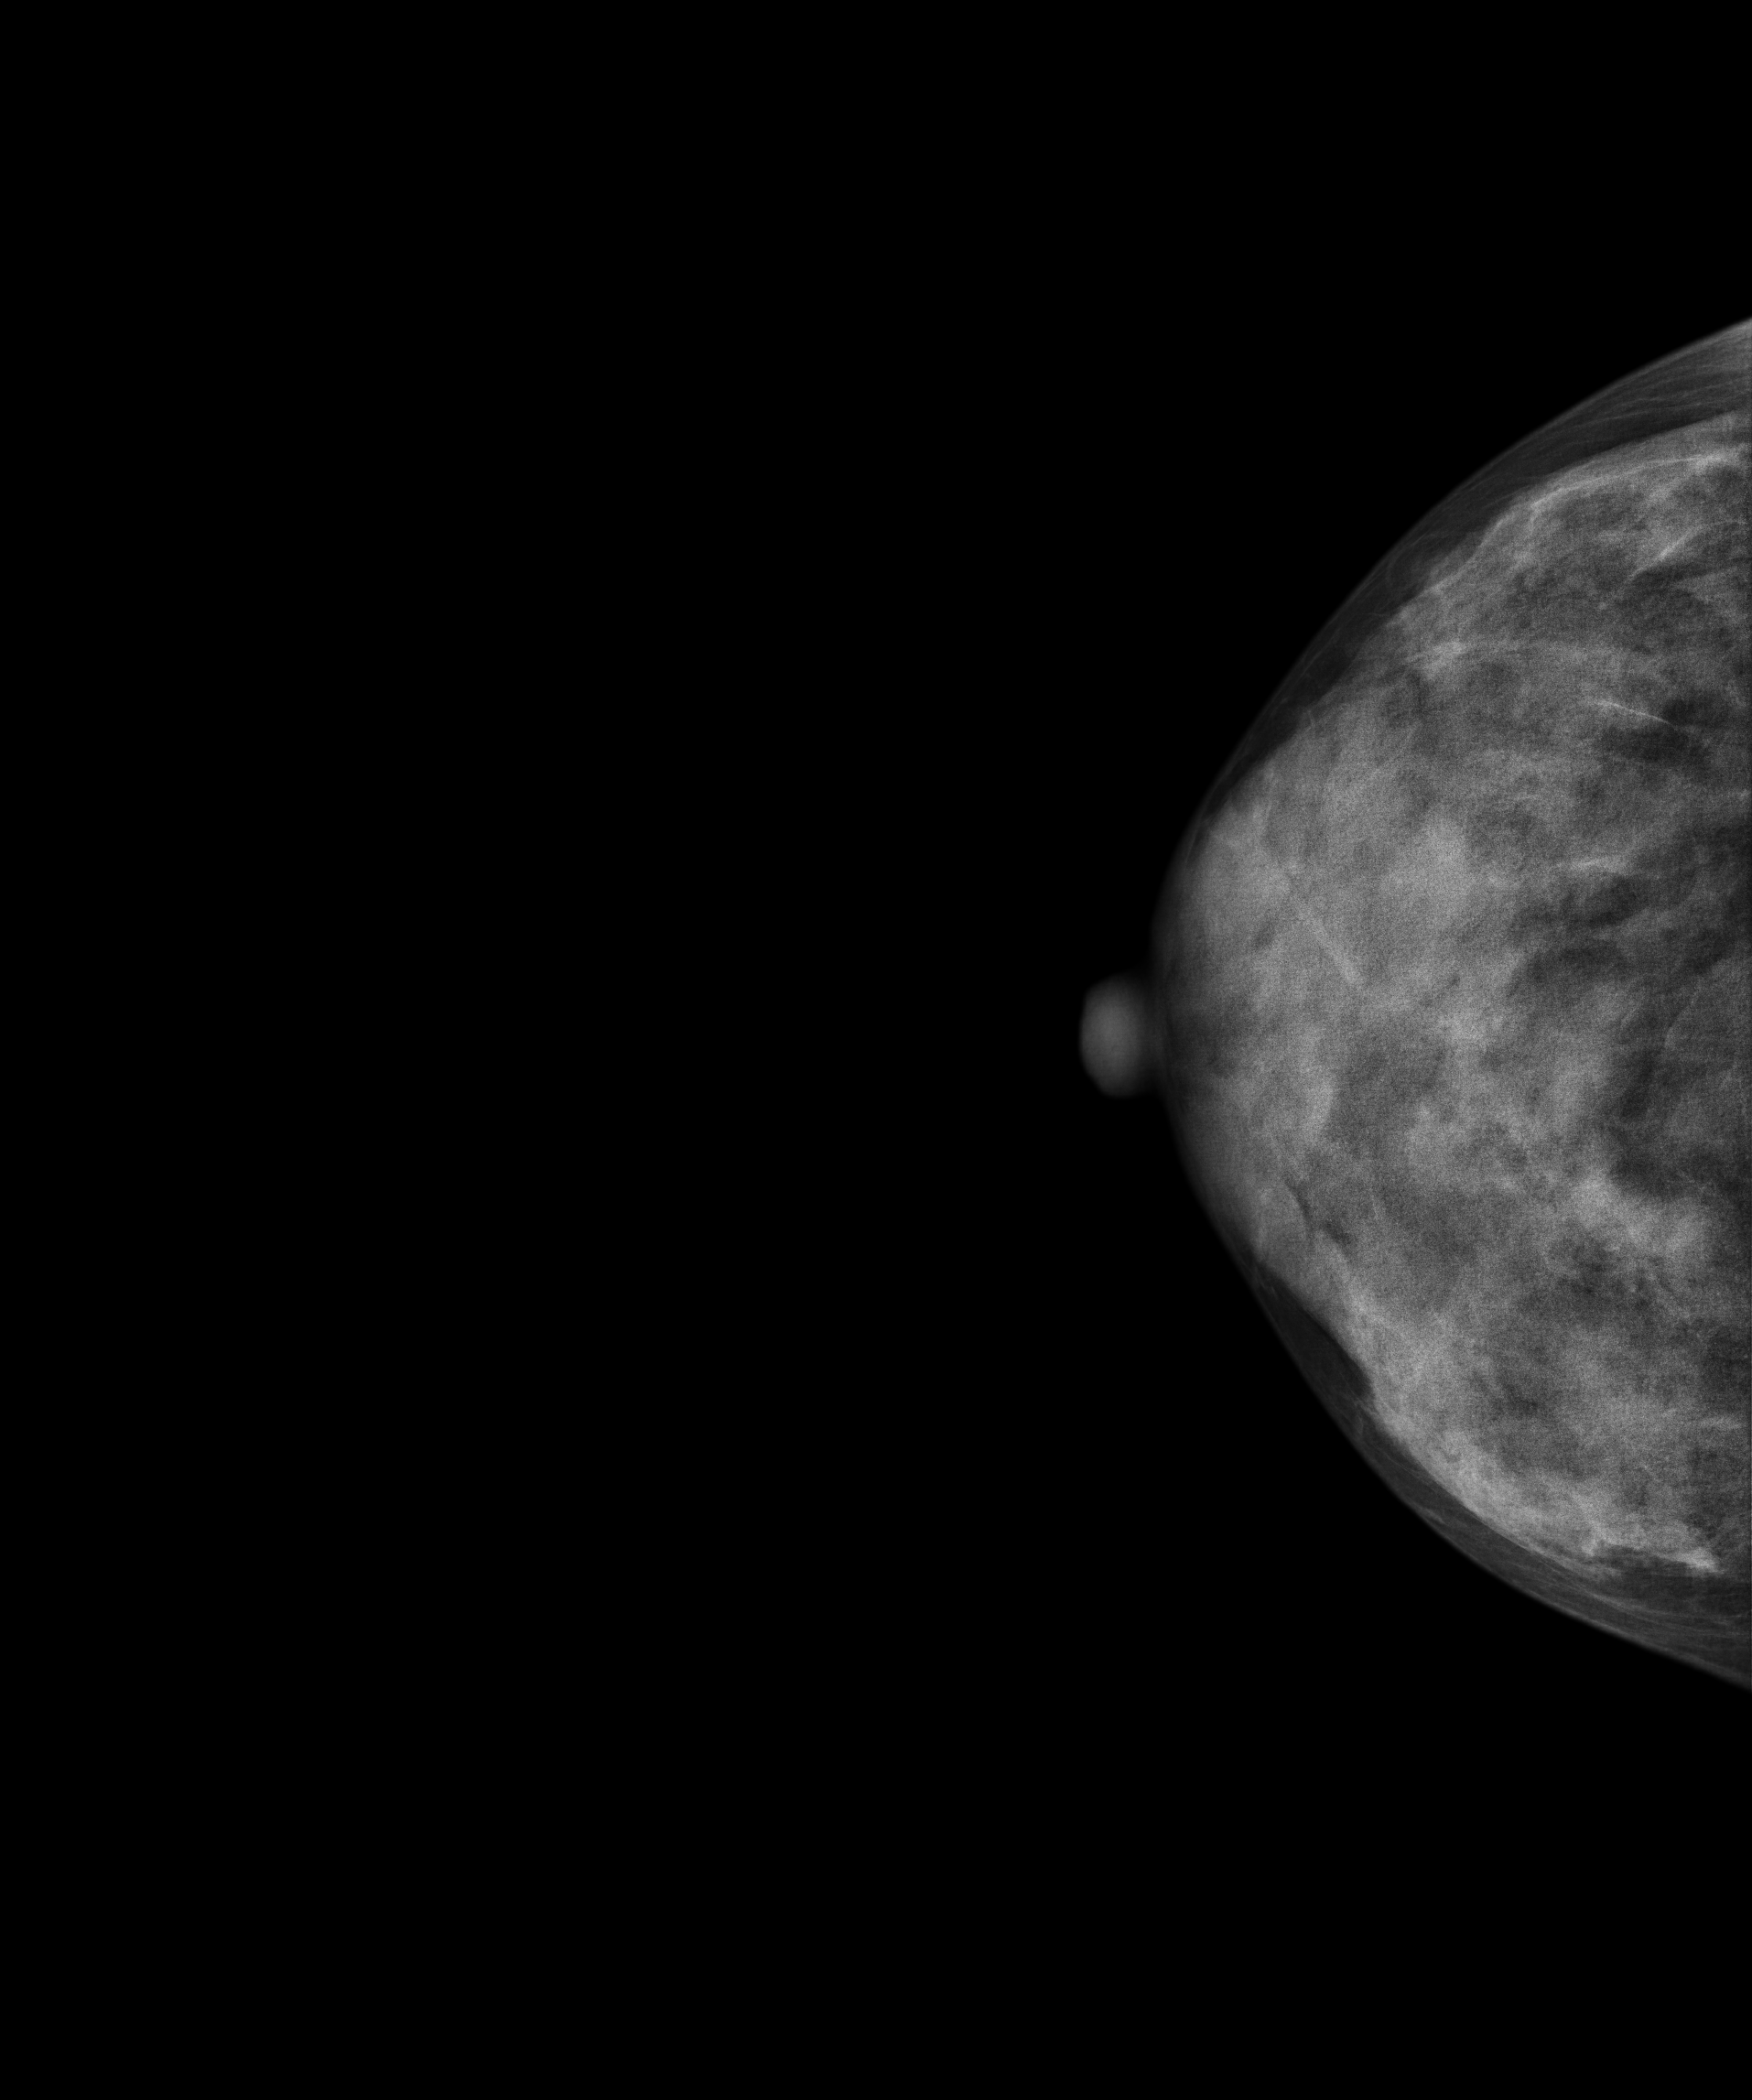
Digital mammography. Right breast, CC projection. 47-year-old patient.
This breast has a mass, biopsy-proven benign.